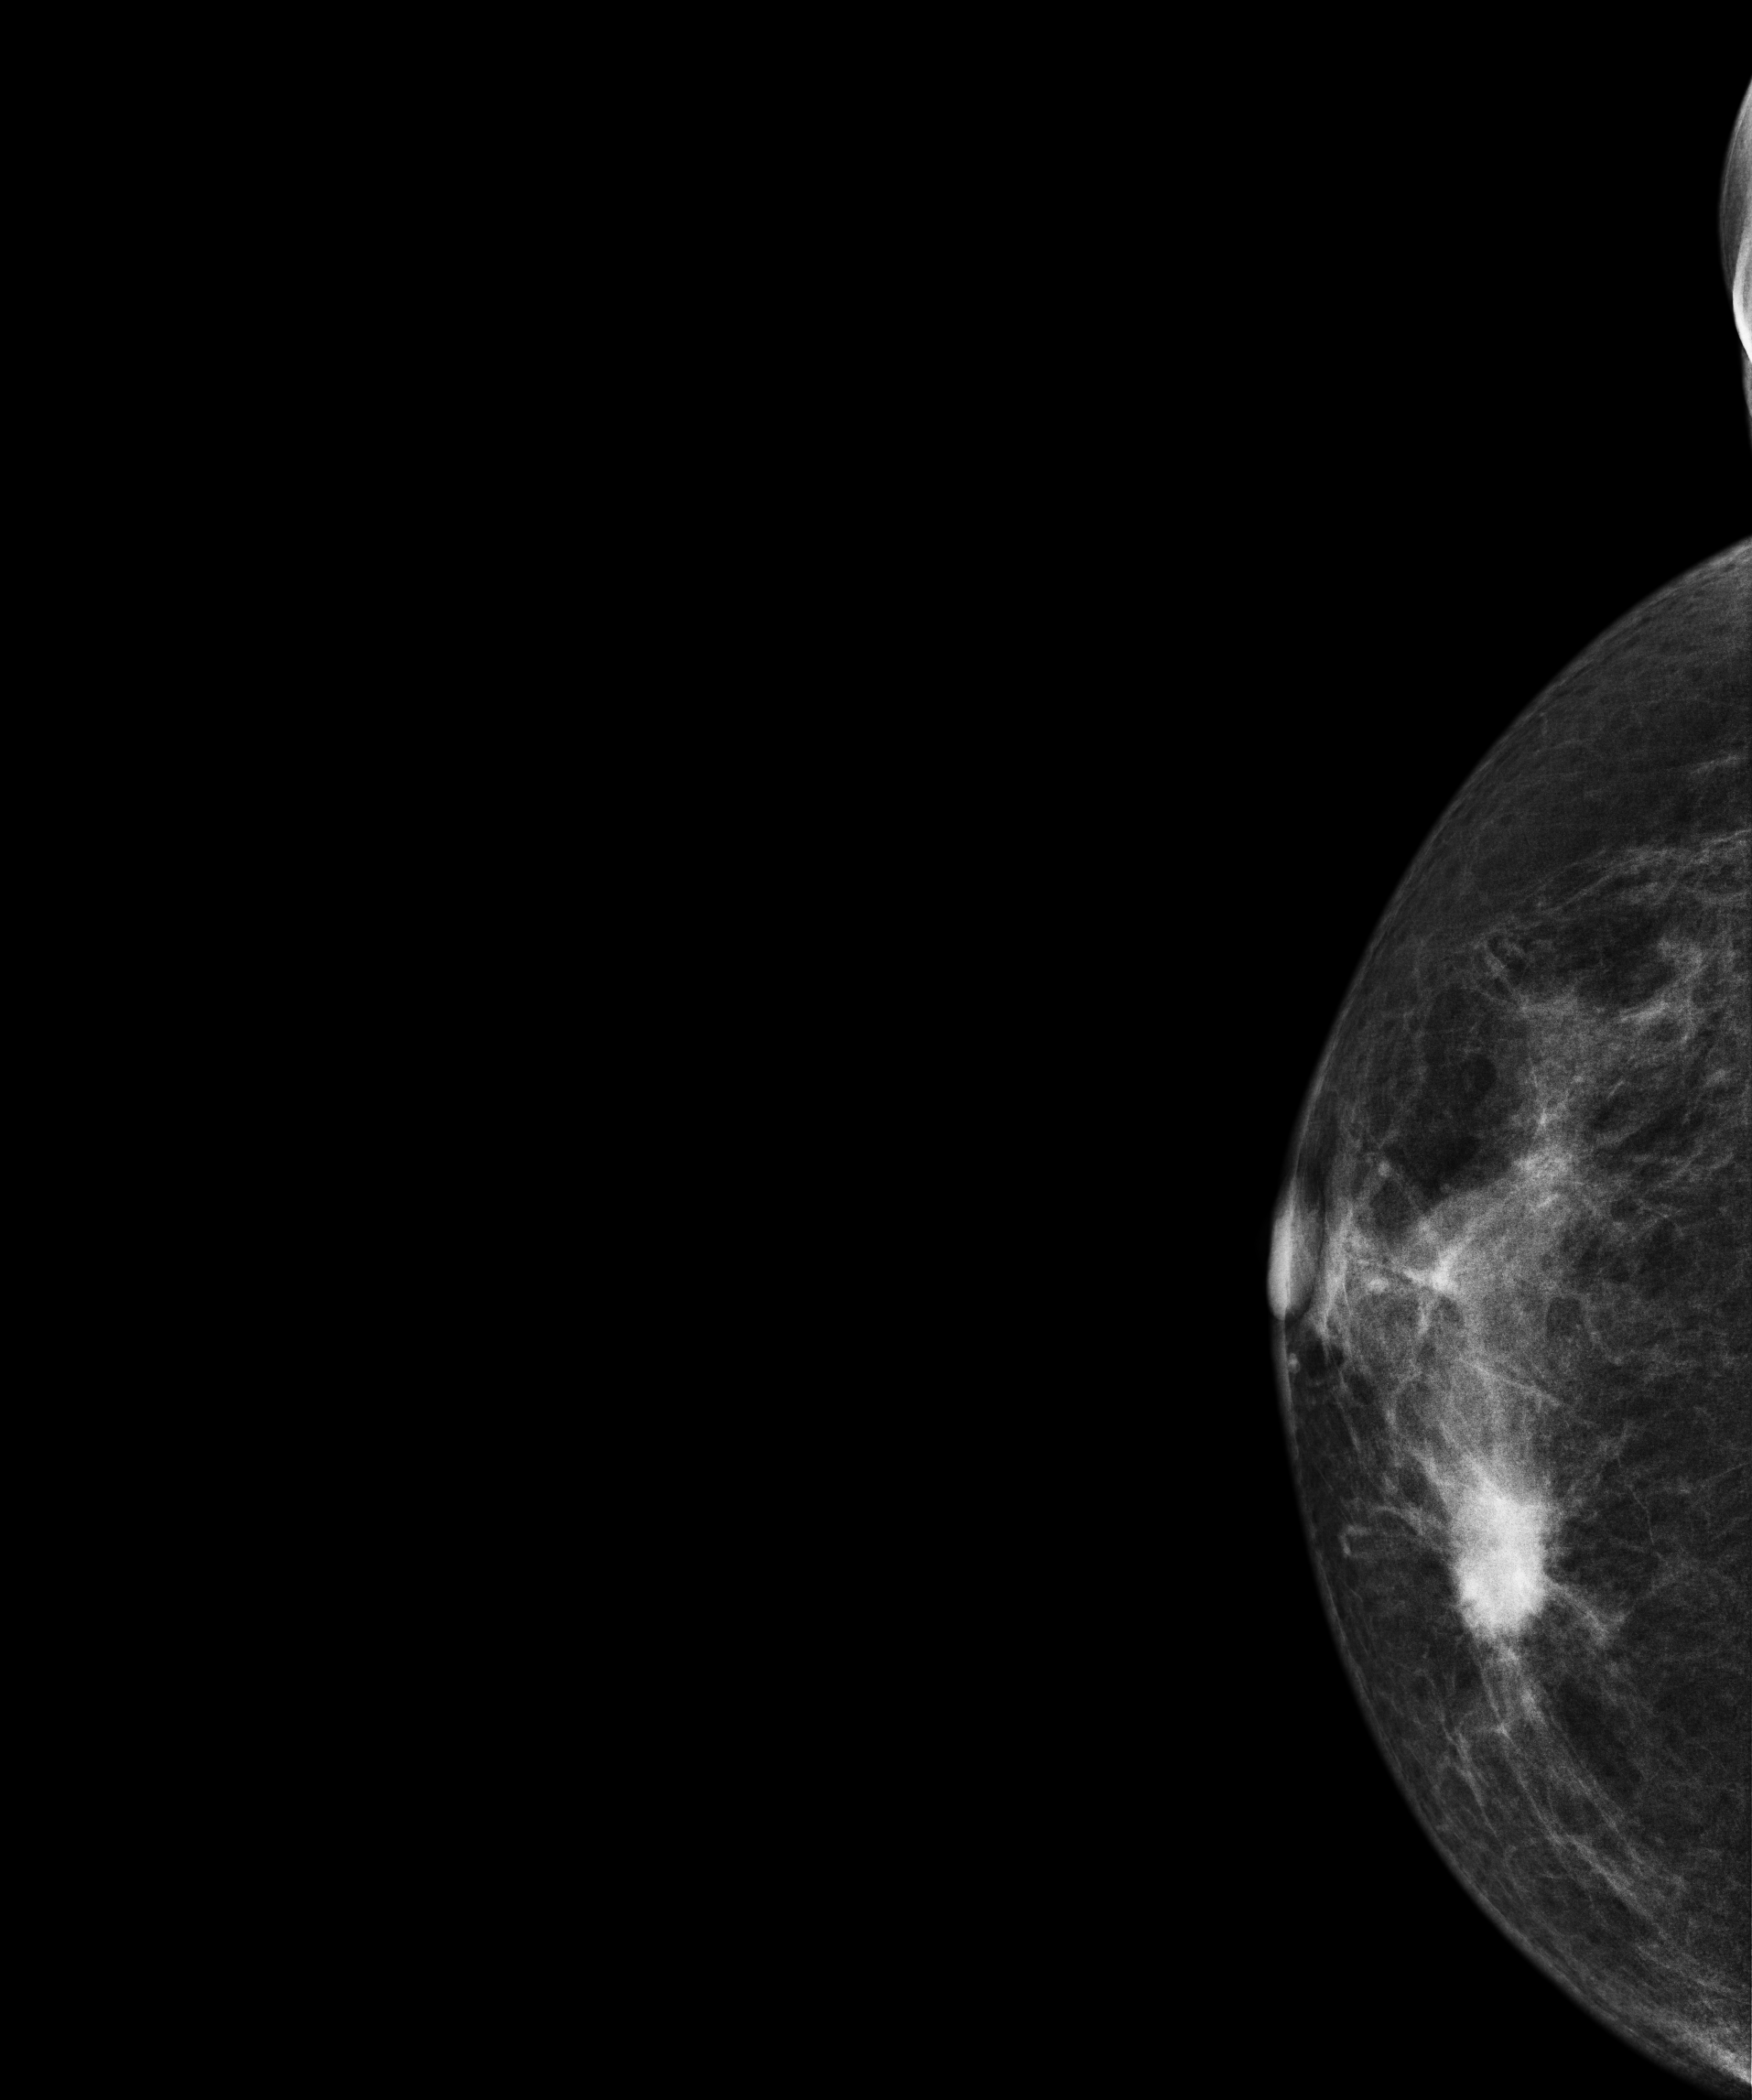
Mammogram, right breast, CC view. 57-year-old patient.
This breast has a mass, histologically confirmed malignant. Molecular subtype: luminal A.